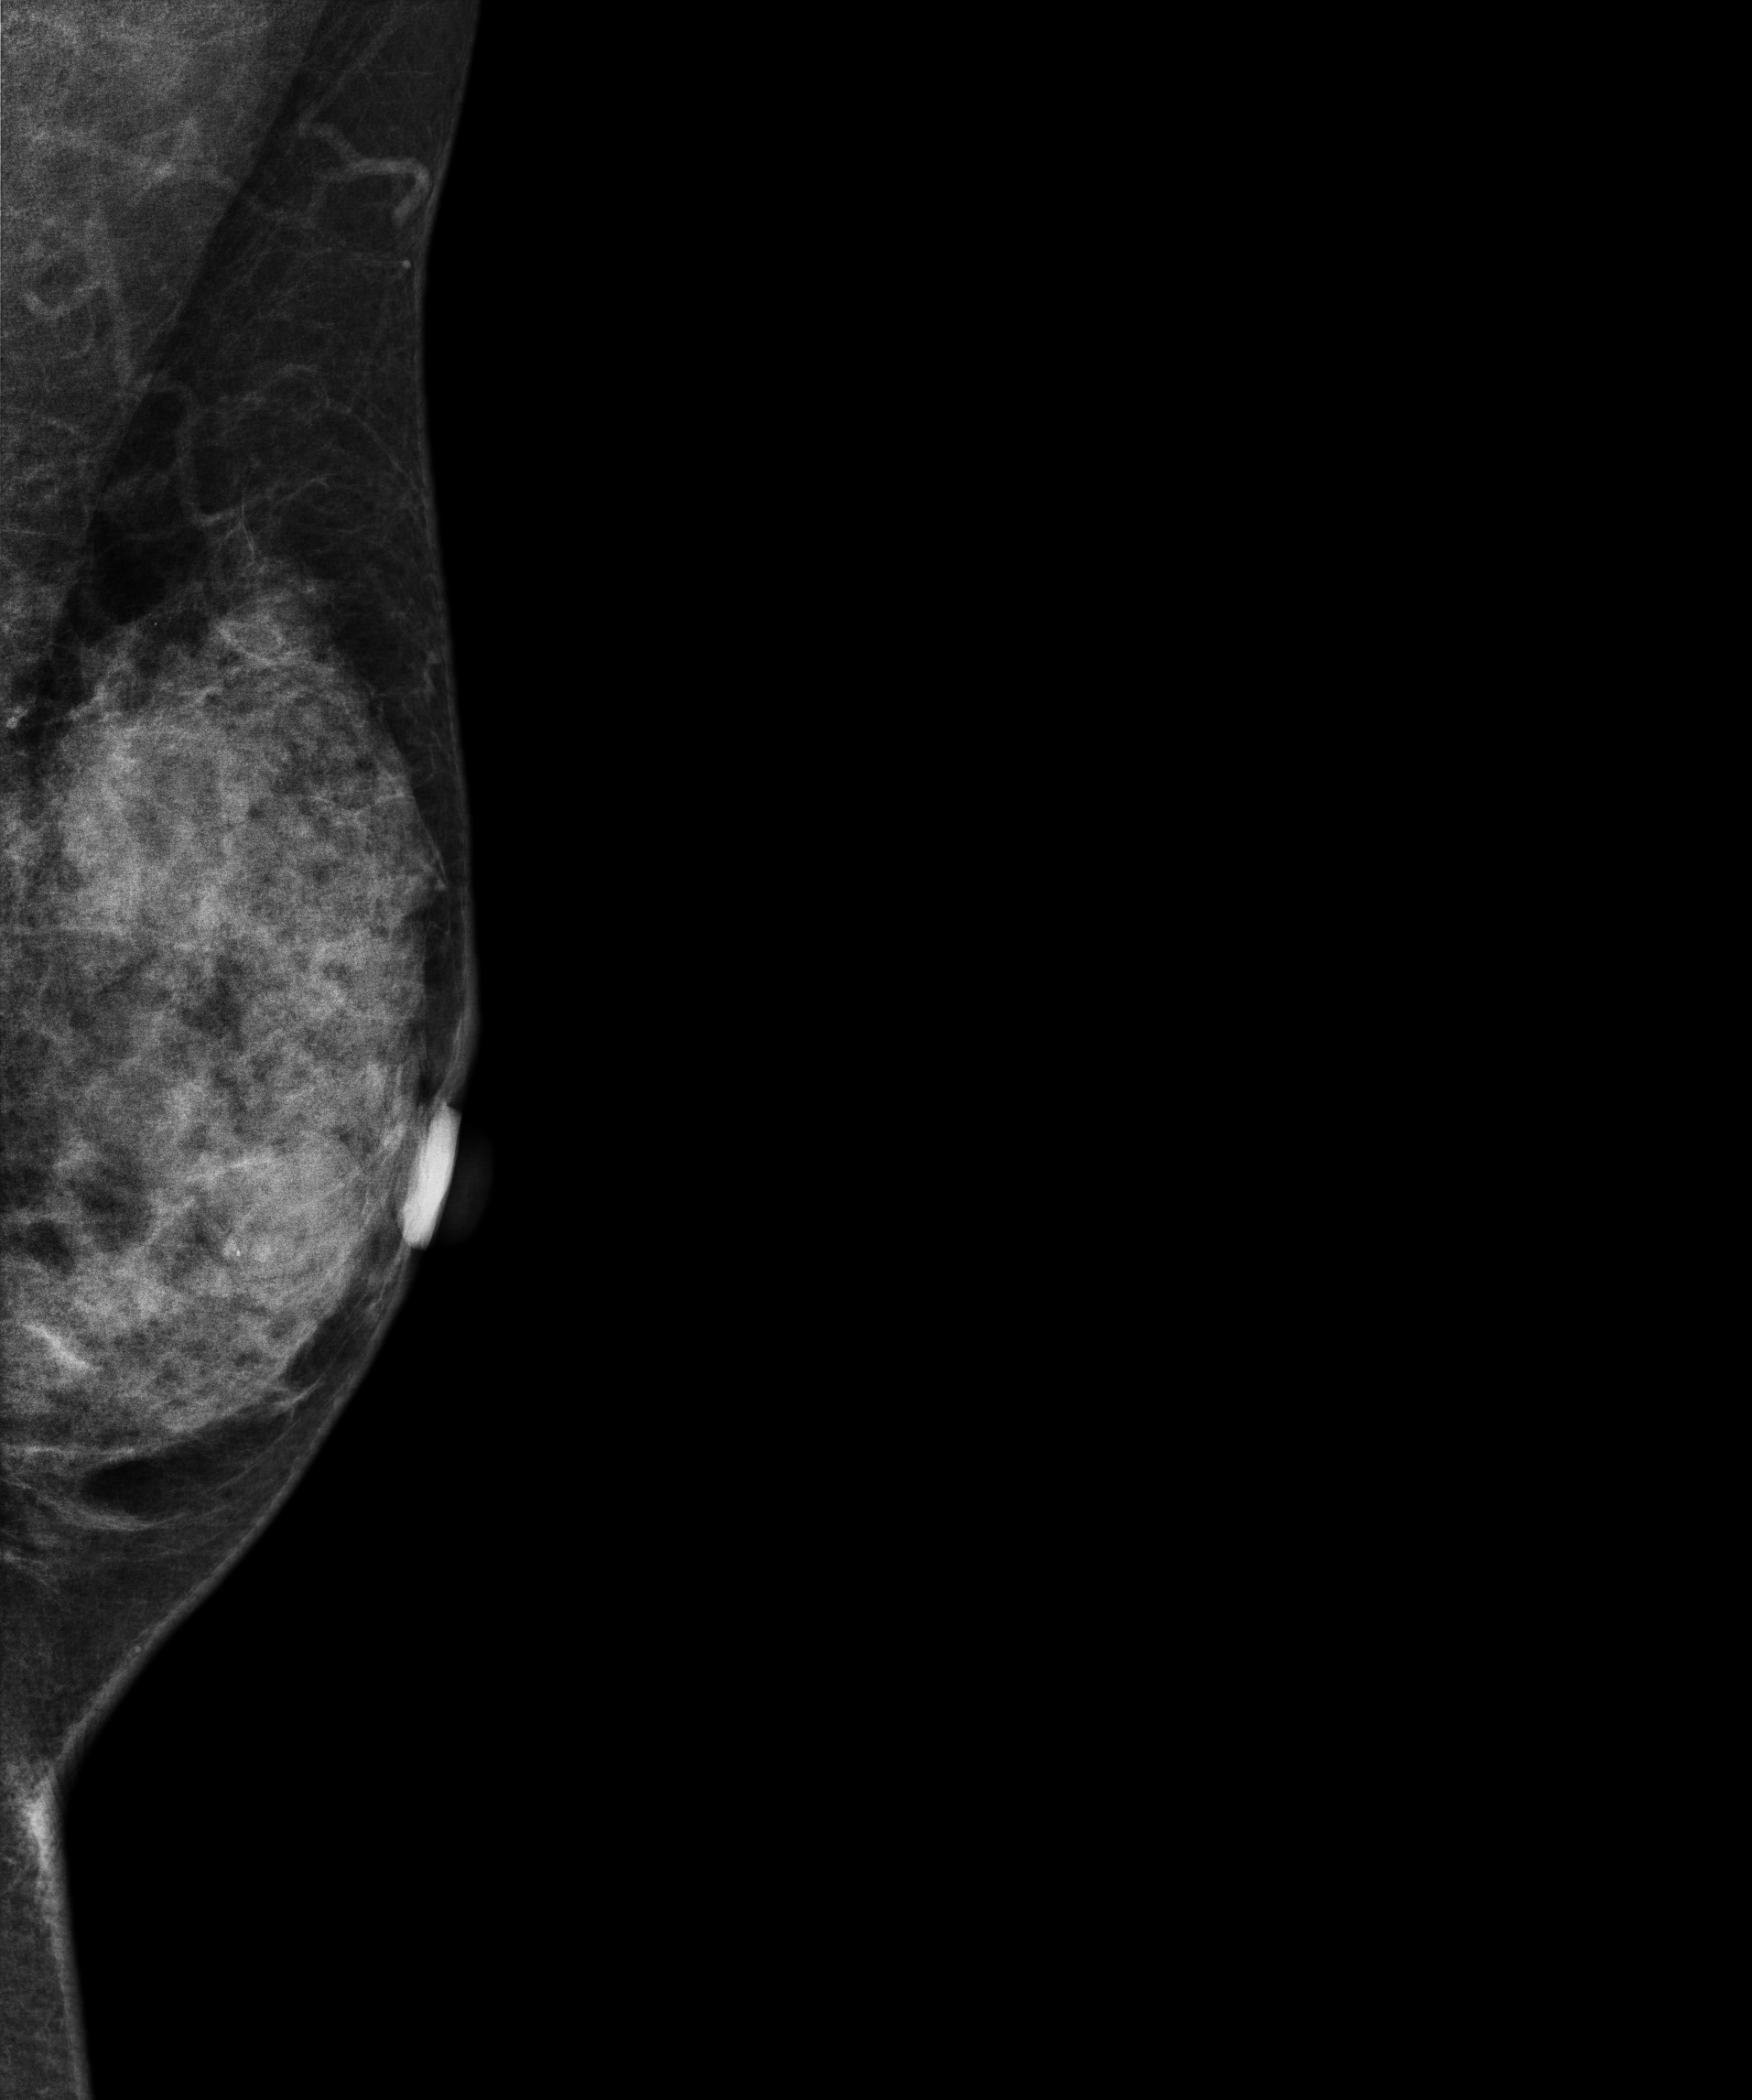
Left-breast mammogram, medio-lateral oblique. 49-year-old patient.
This breast has a mass, histologically confirmed malignant. Molecular subtype: luminal B.